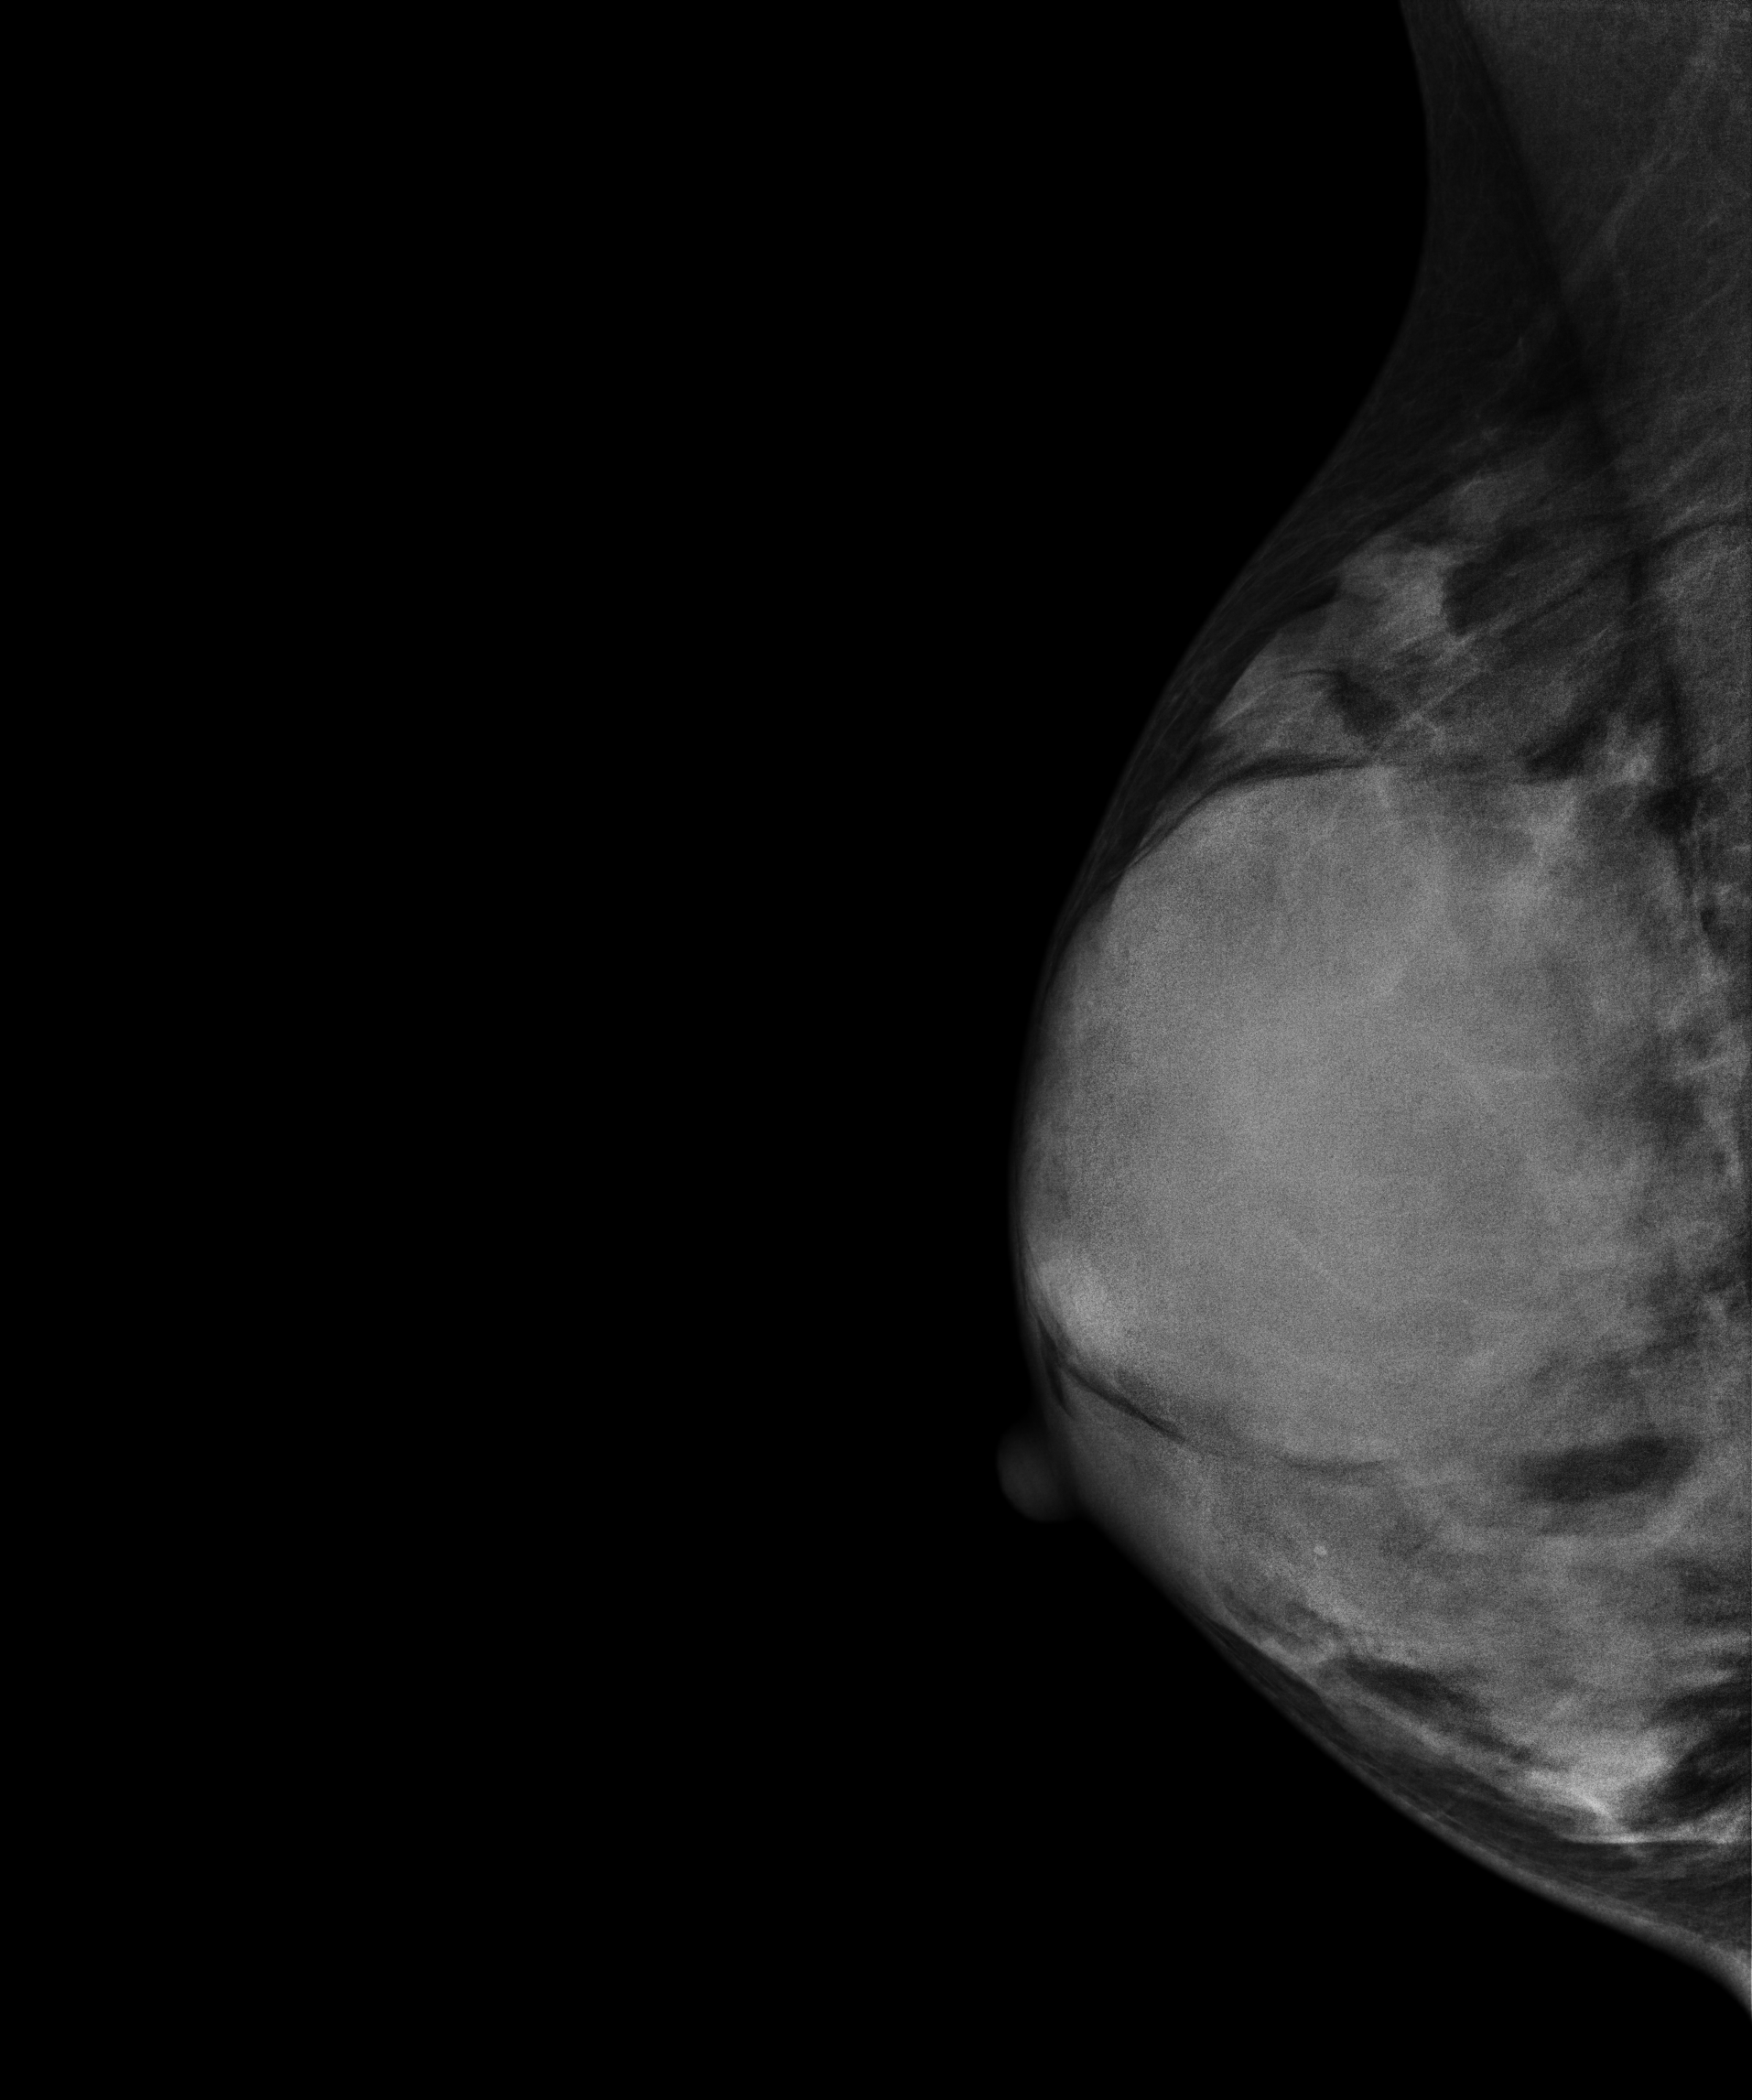
Mammogram — right MLO. Patient age 24.
This breast has a mass, biopsy-confirmed benign.